Mammogram, right breast, cranio-caudal view. Patient age 35.
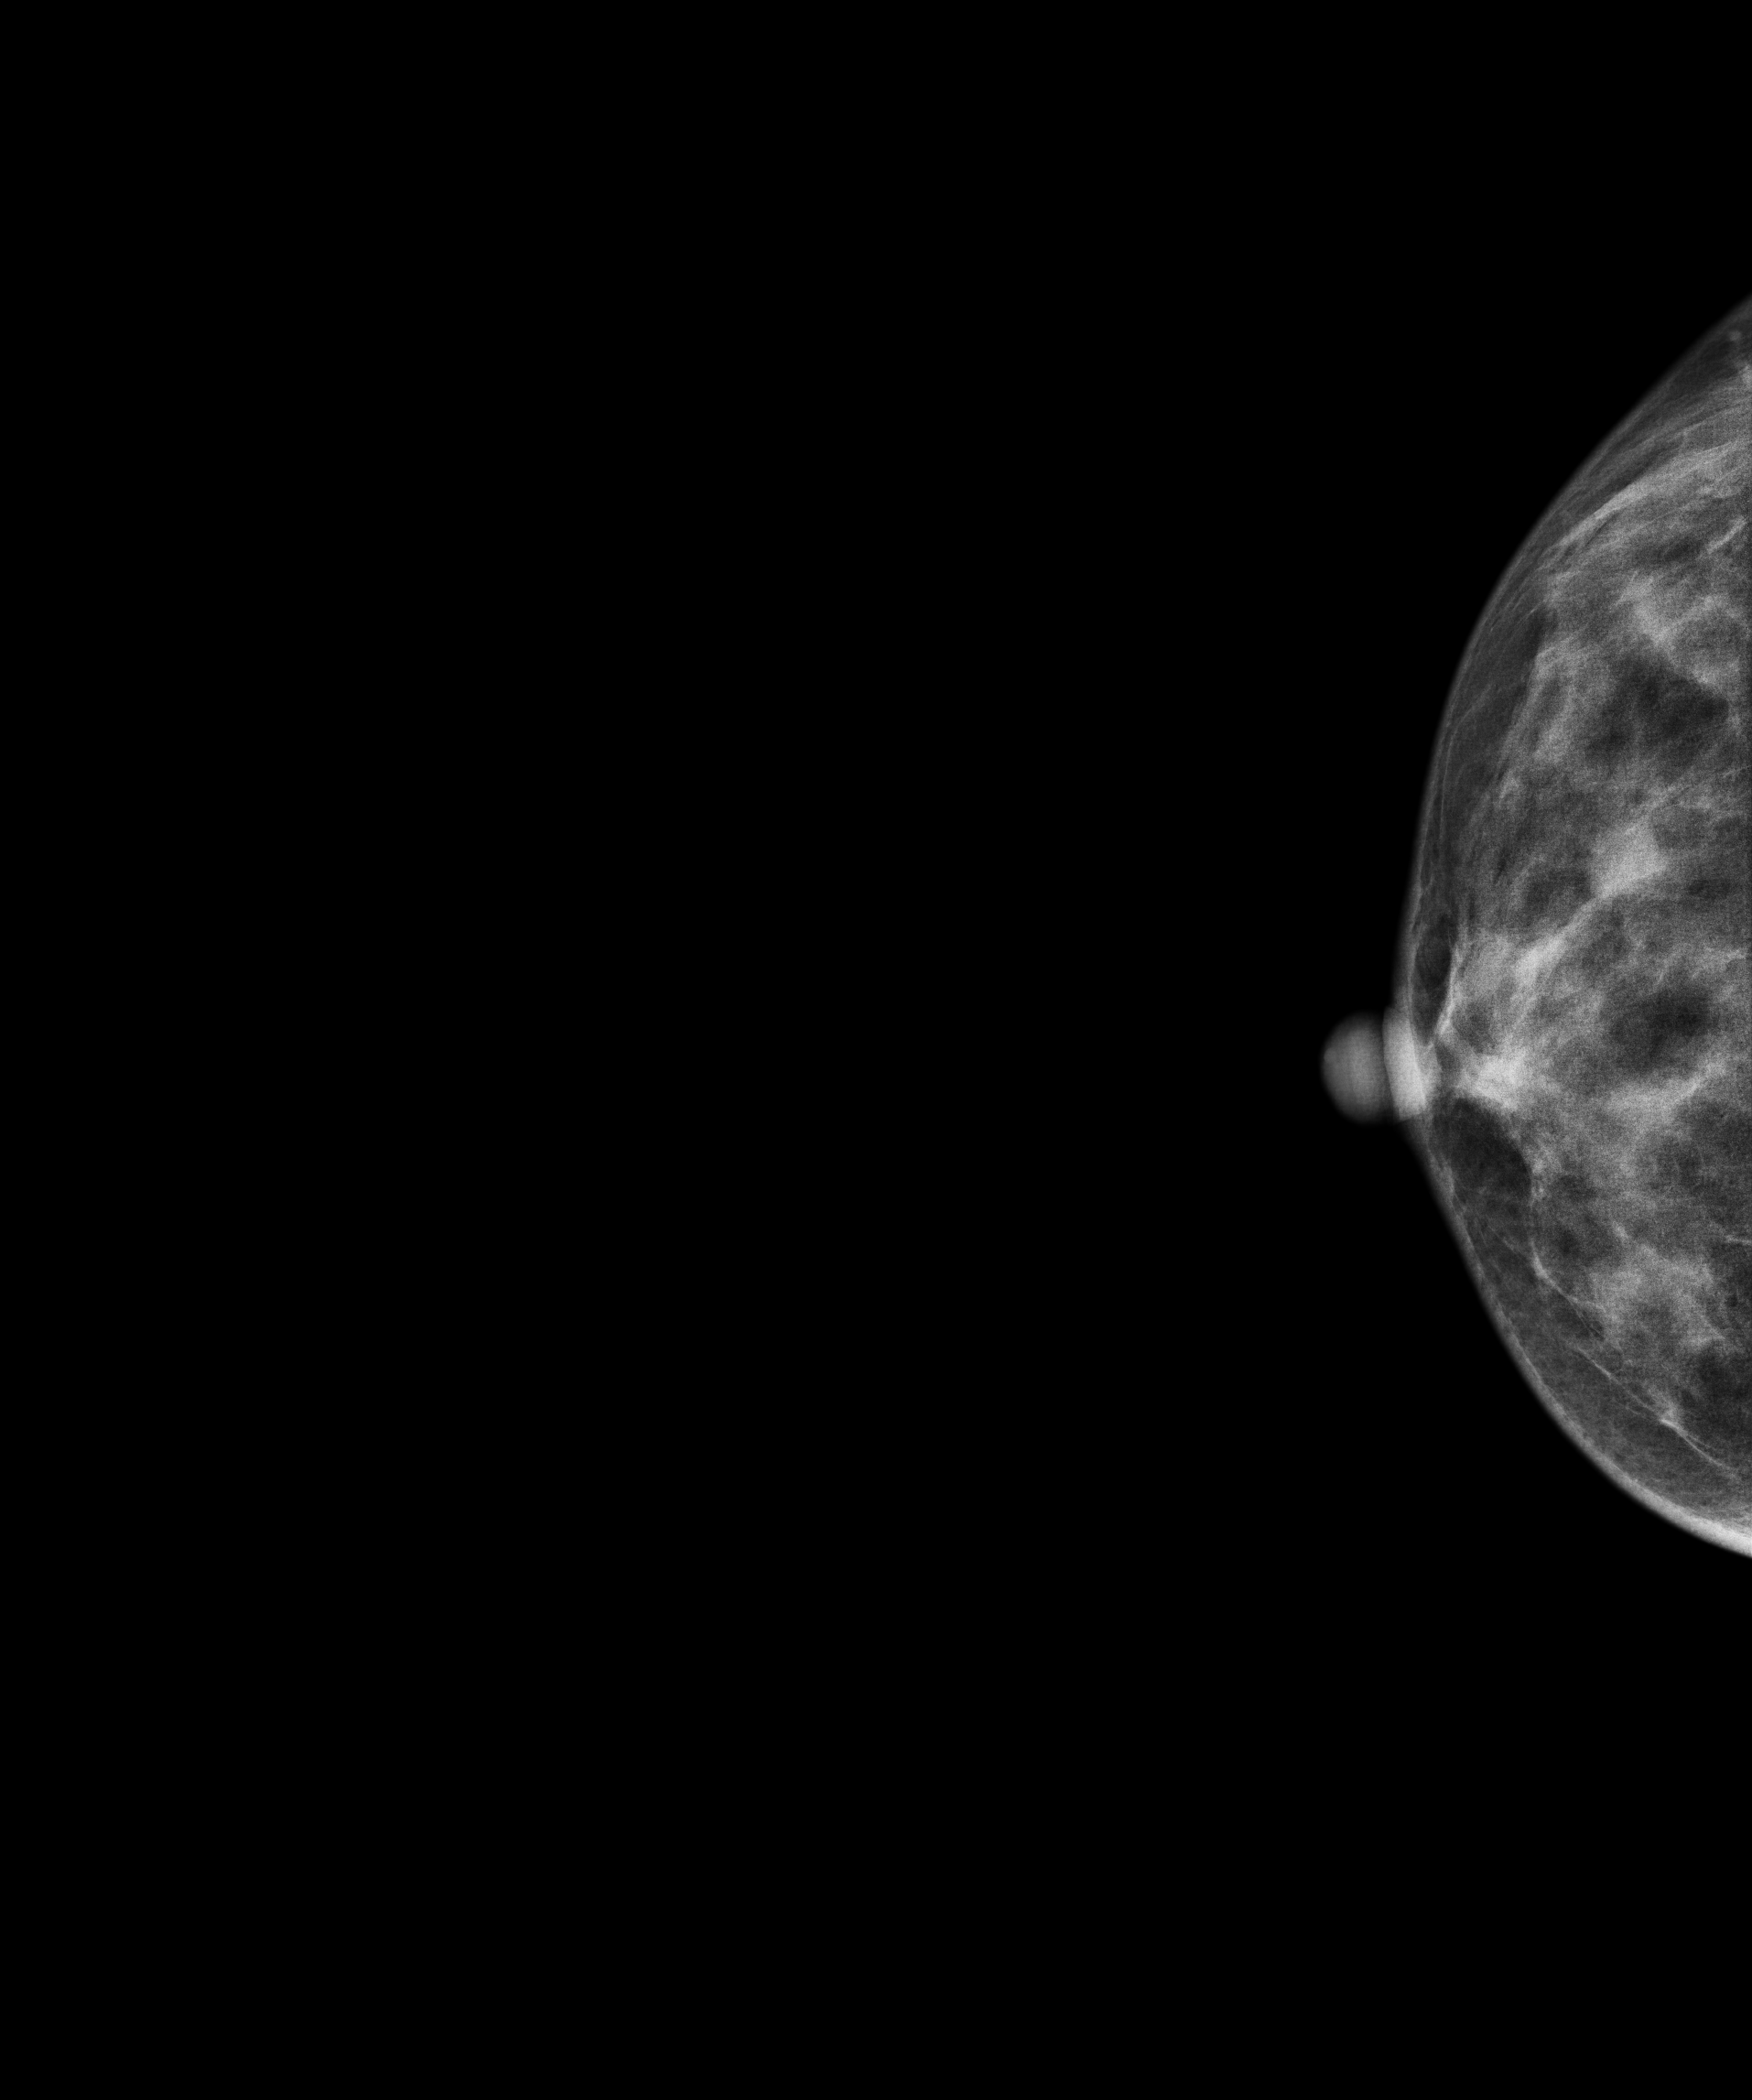
This breast has a mass, pathology-confirmed malignant. Molecular subtype: luminal A.